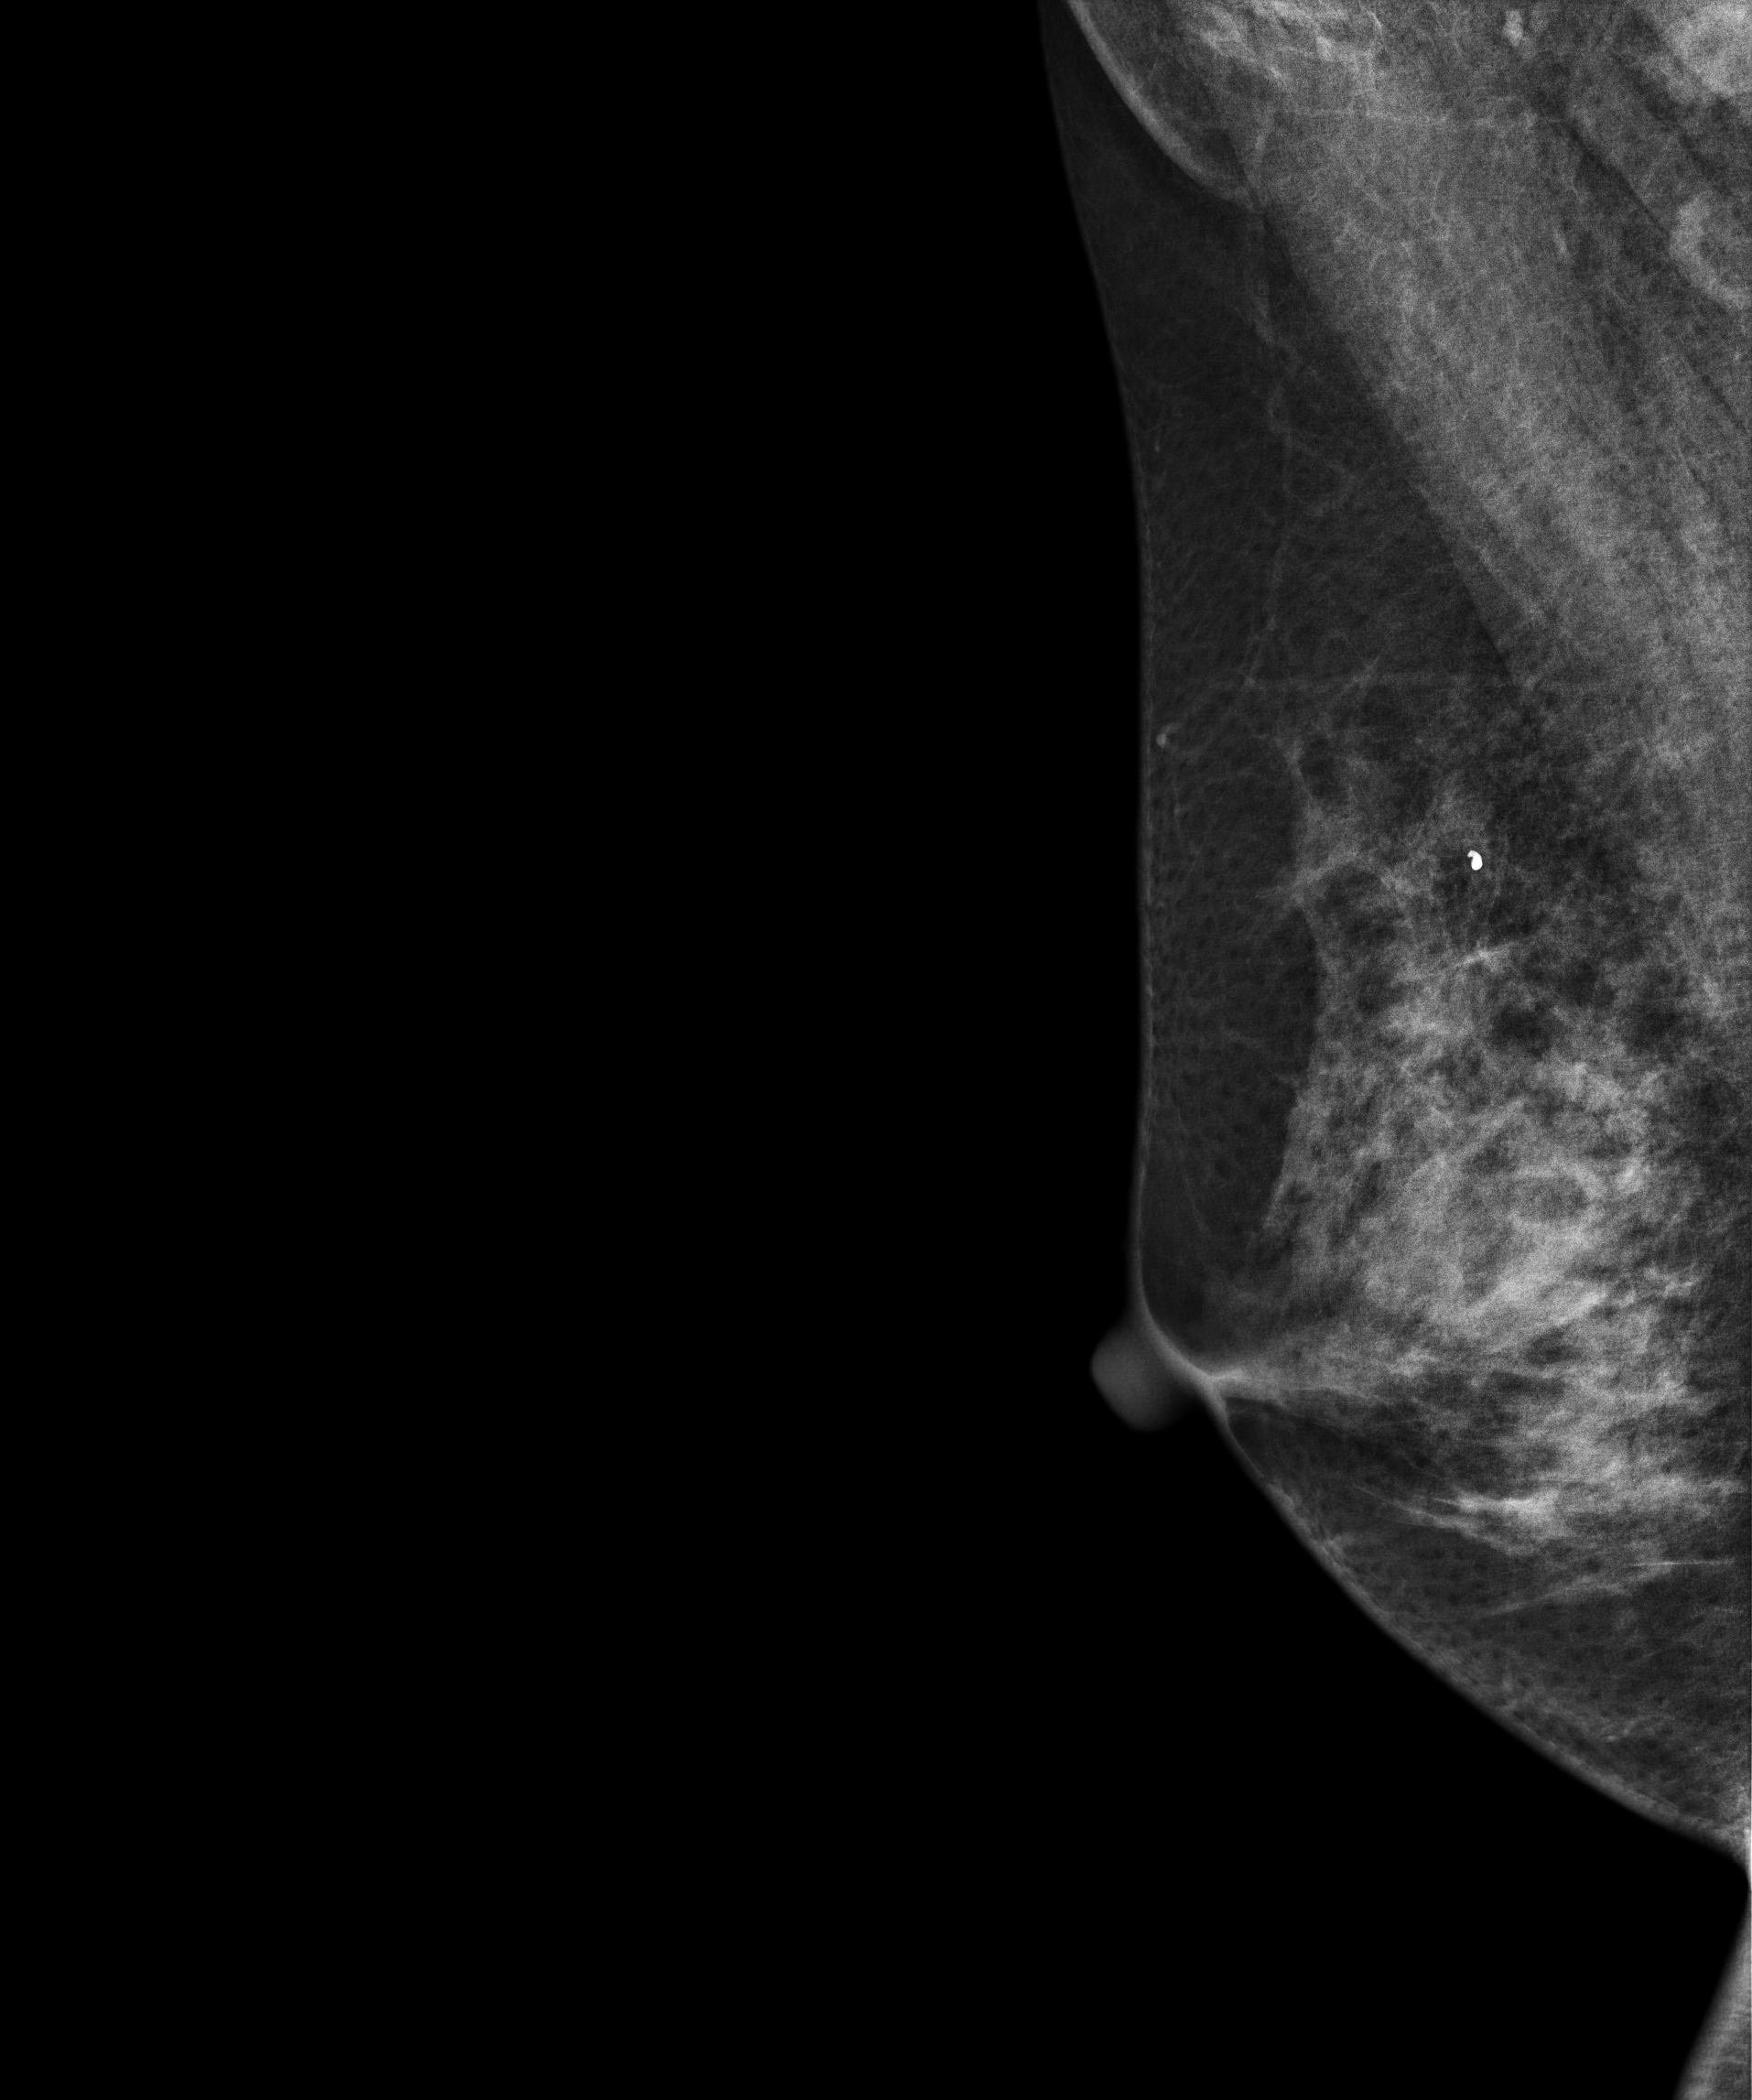
Mammogram — right medio-lateral oblique. 44 y/o patient.
Contralateral breast — no documented abnormality on this side.